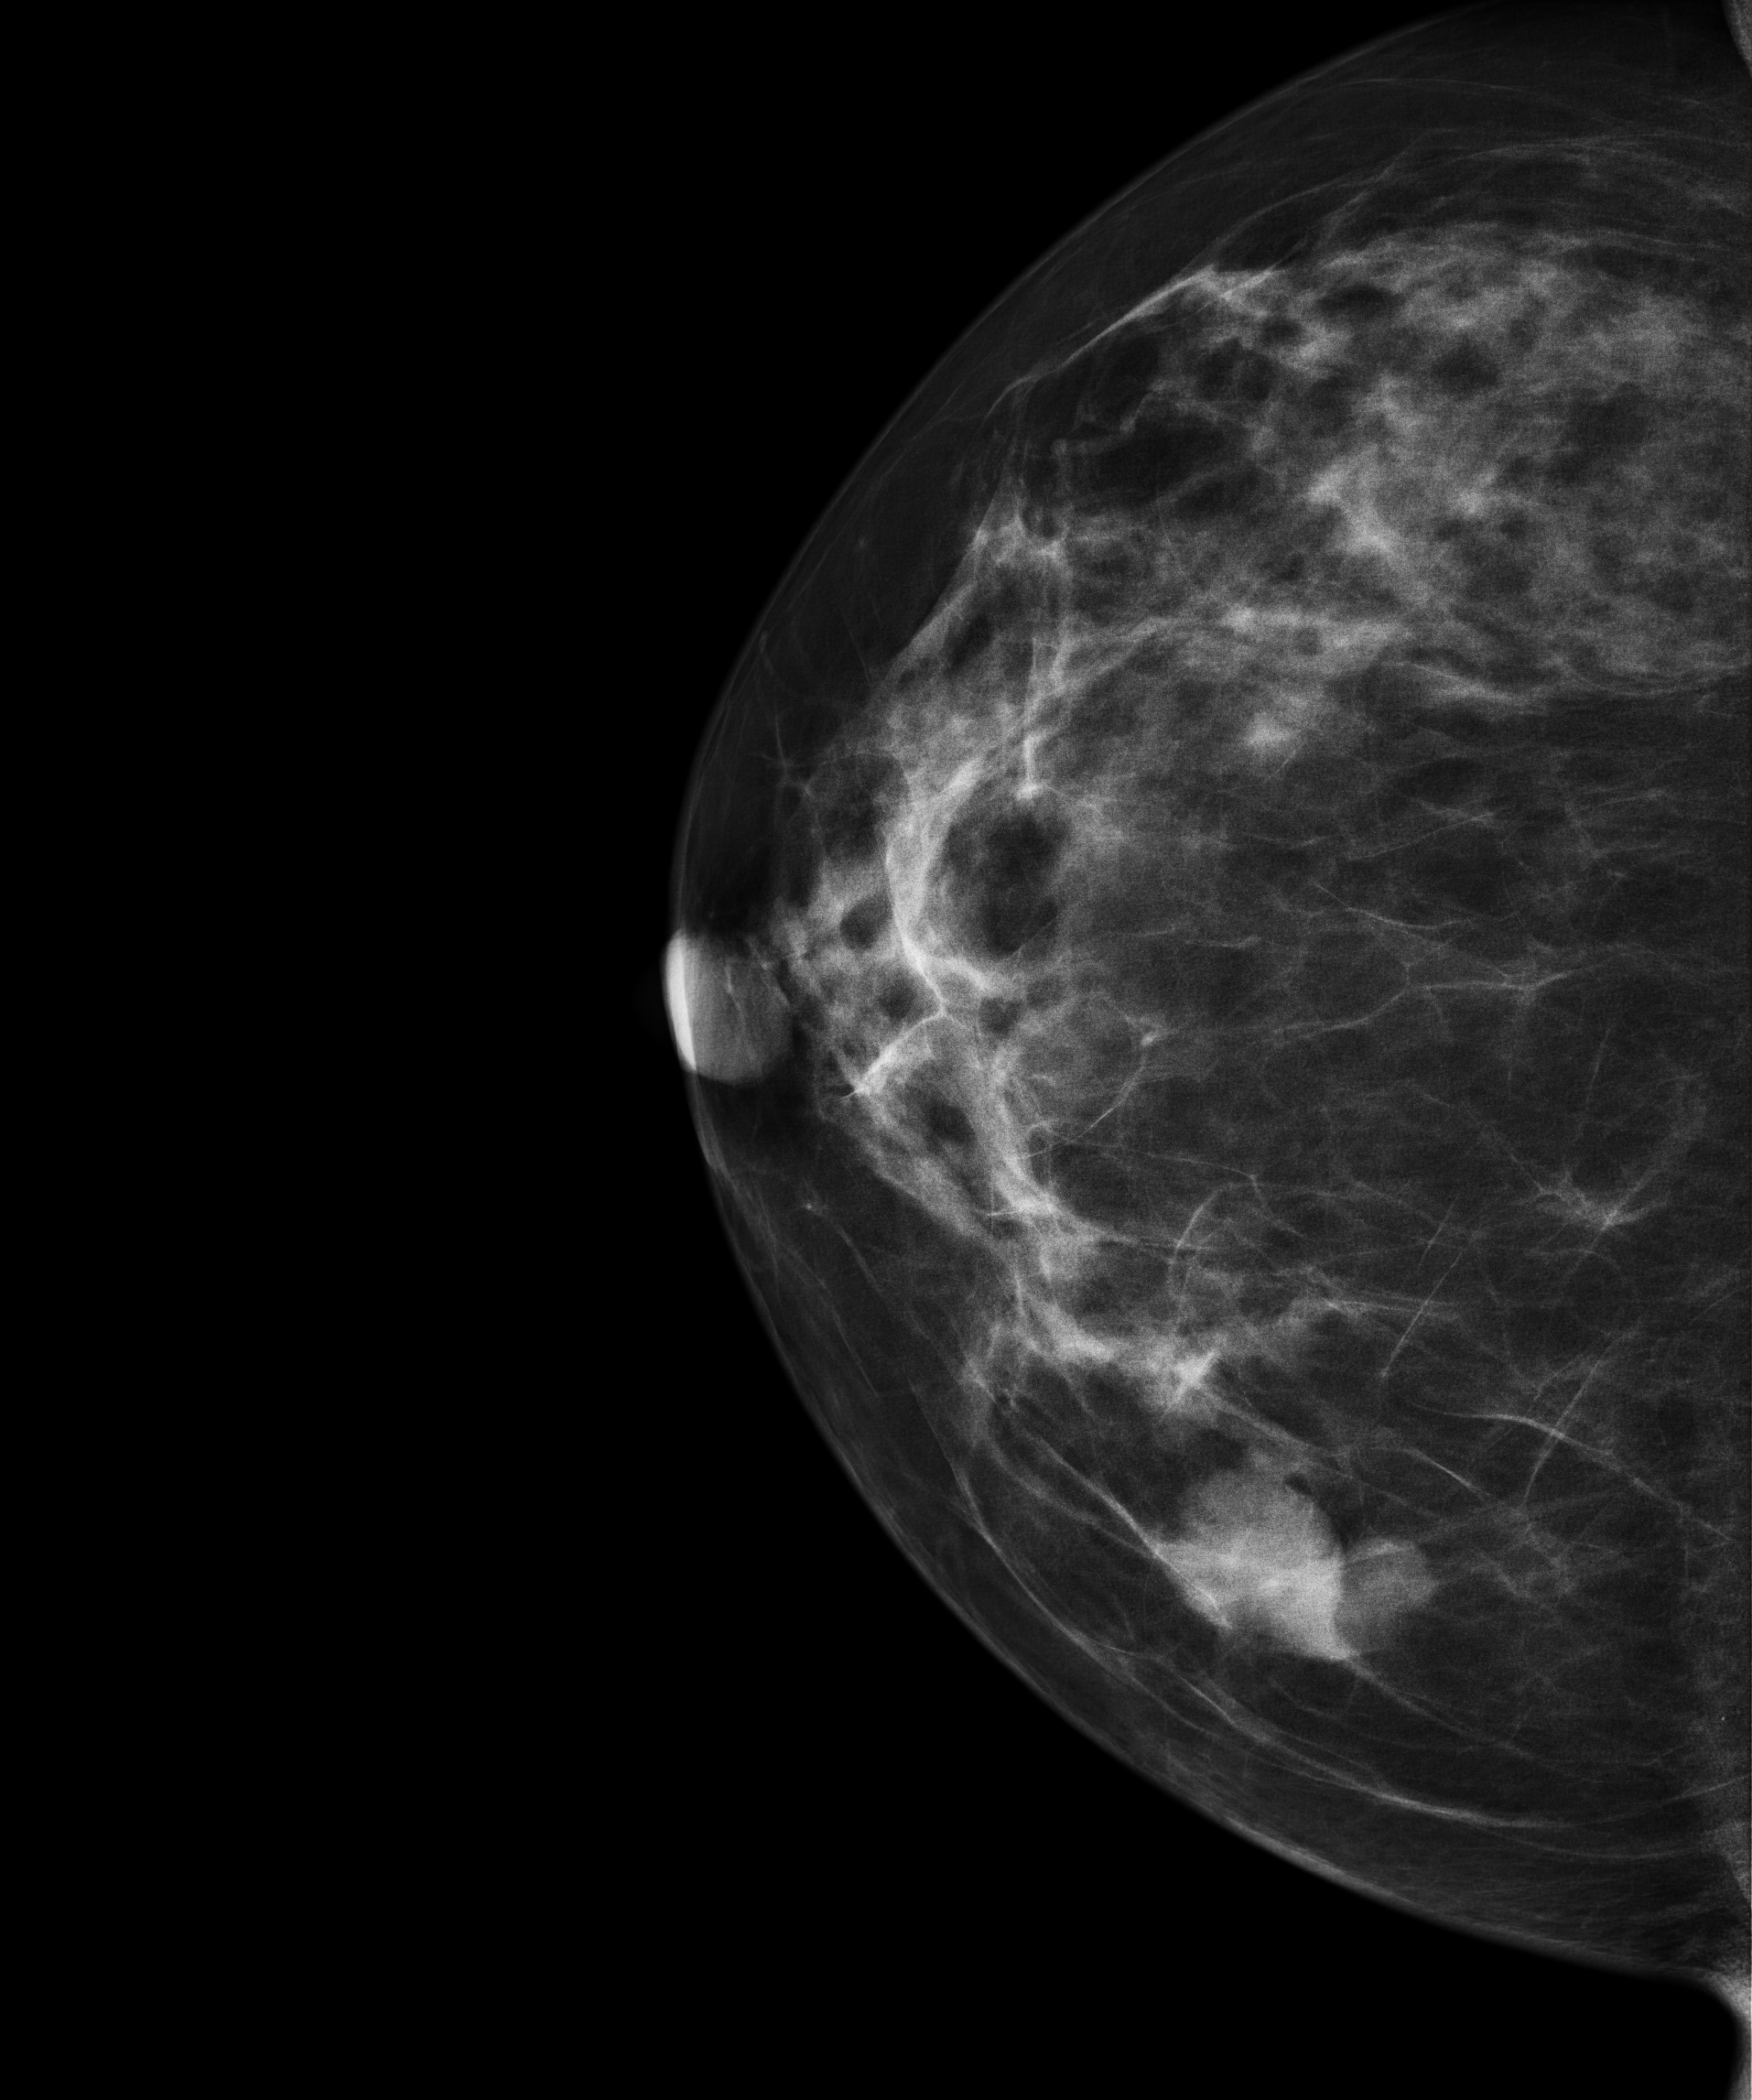
Mammogram — right cranio-caudal. 53-year-old patient.
This breast has a mass, biopsy-proven malignant.